Medio-lateral oblique mammogram of the right breast. 33-year-old patient.
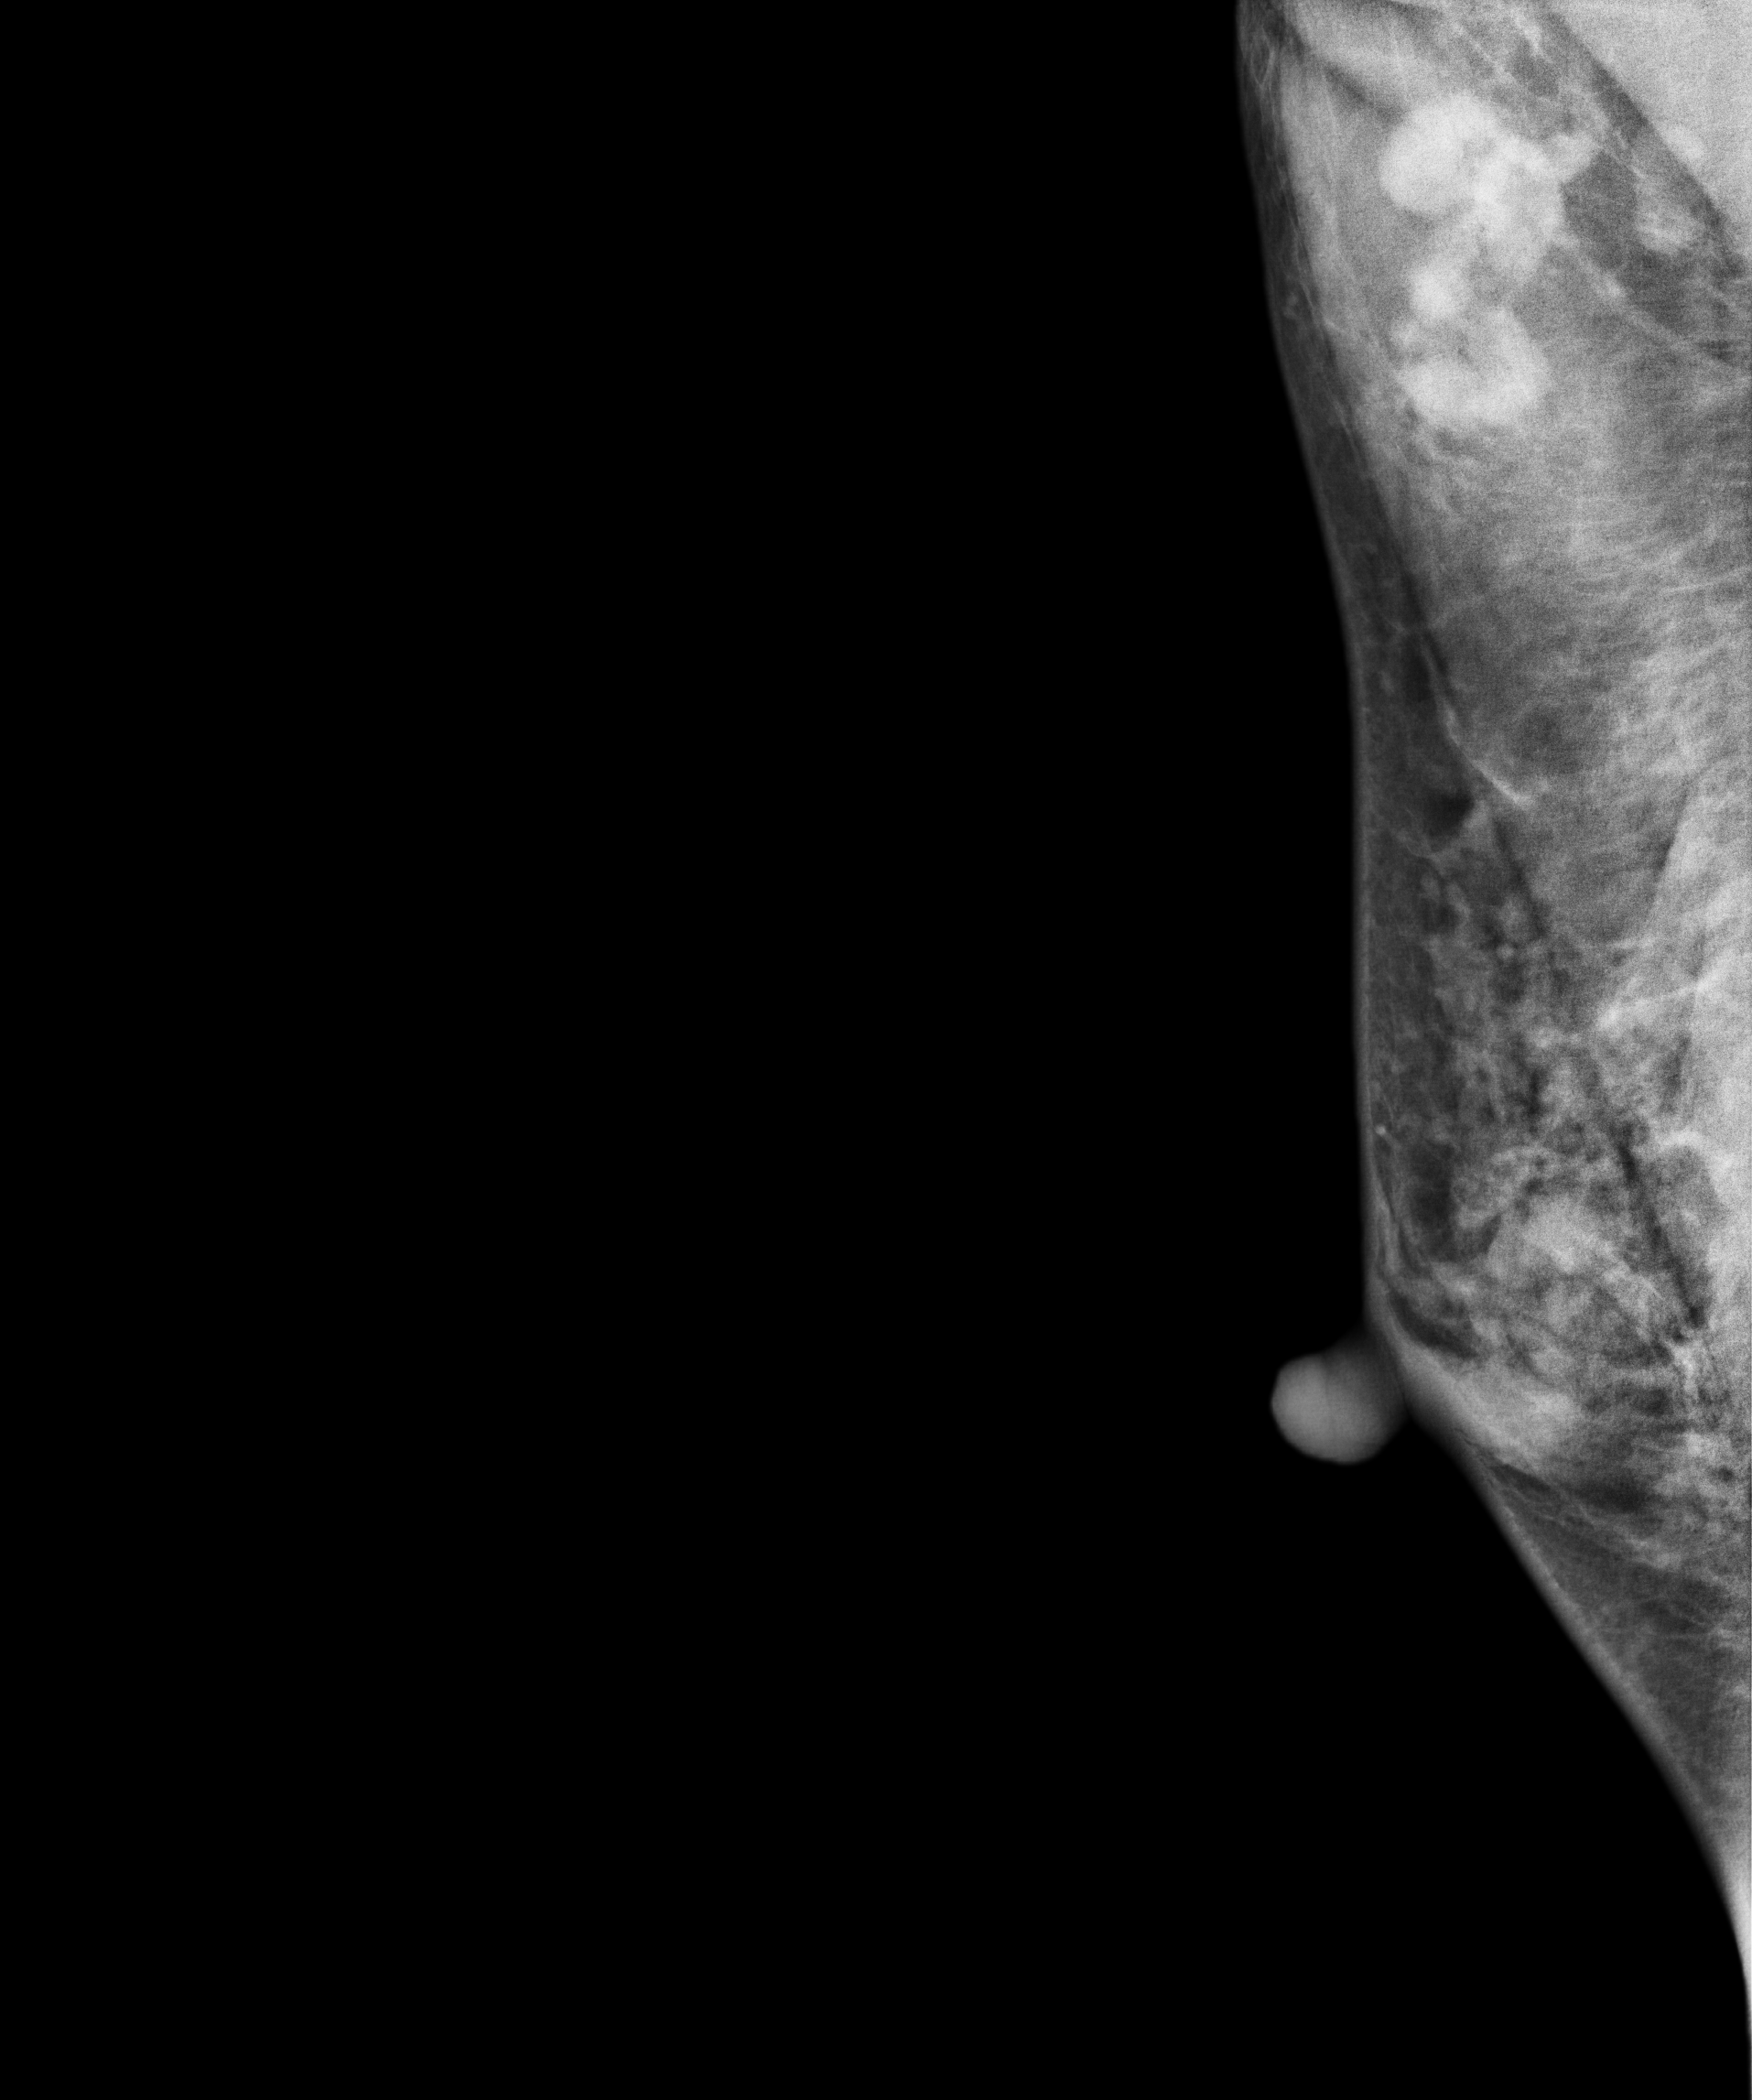
This breast has a mass, pathology-confirmed malignant.